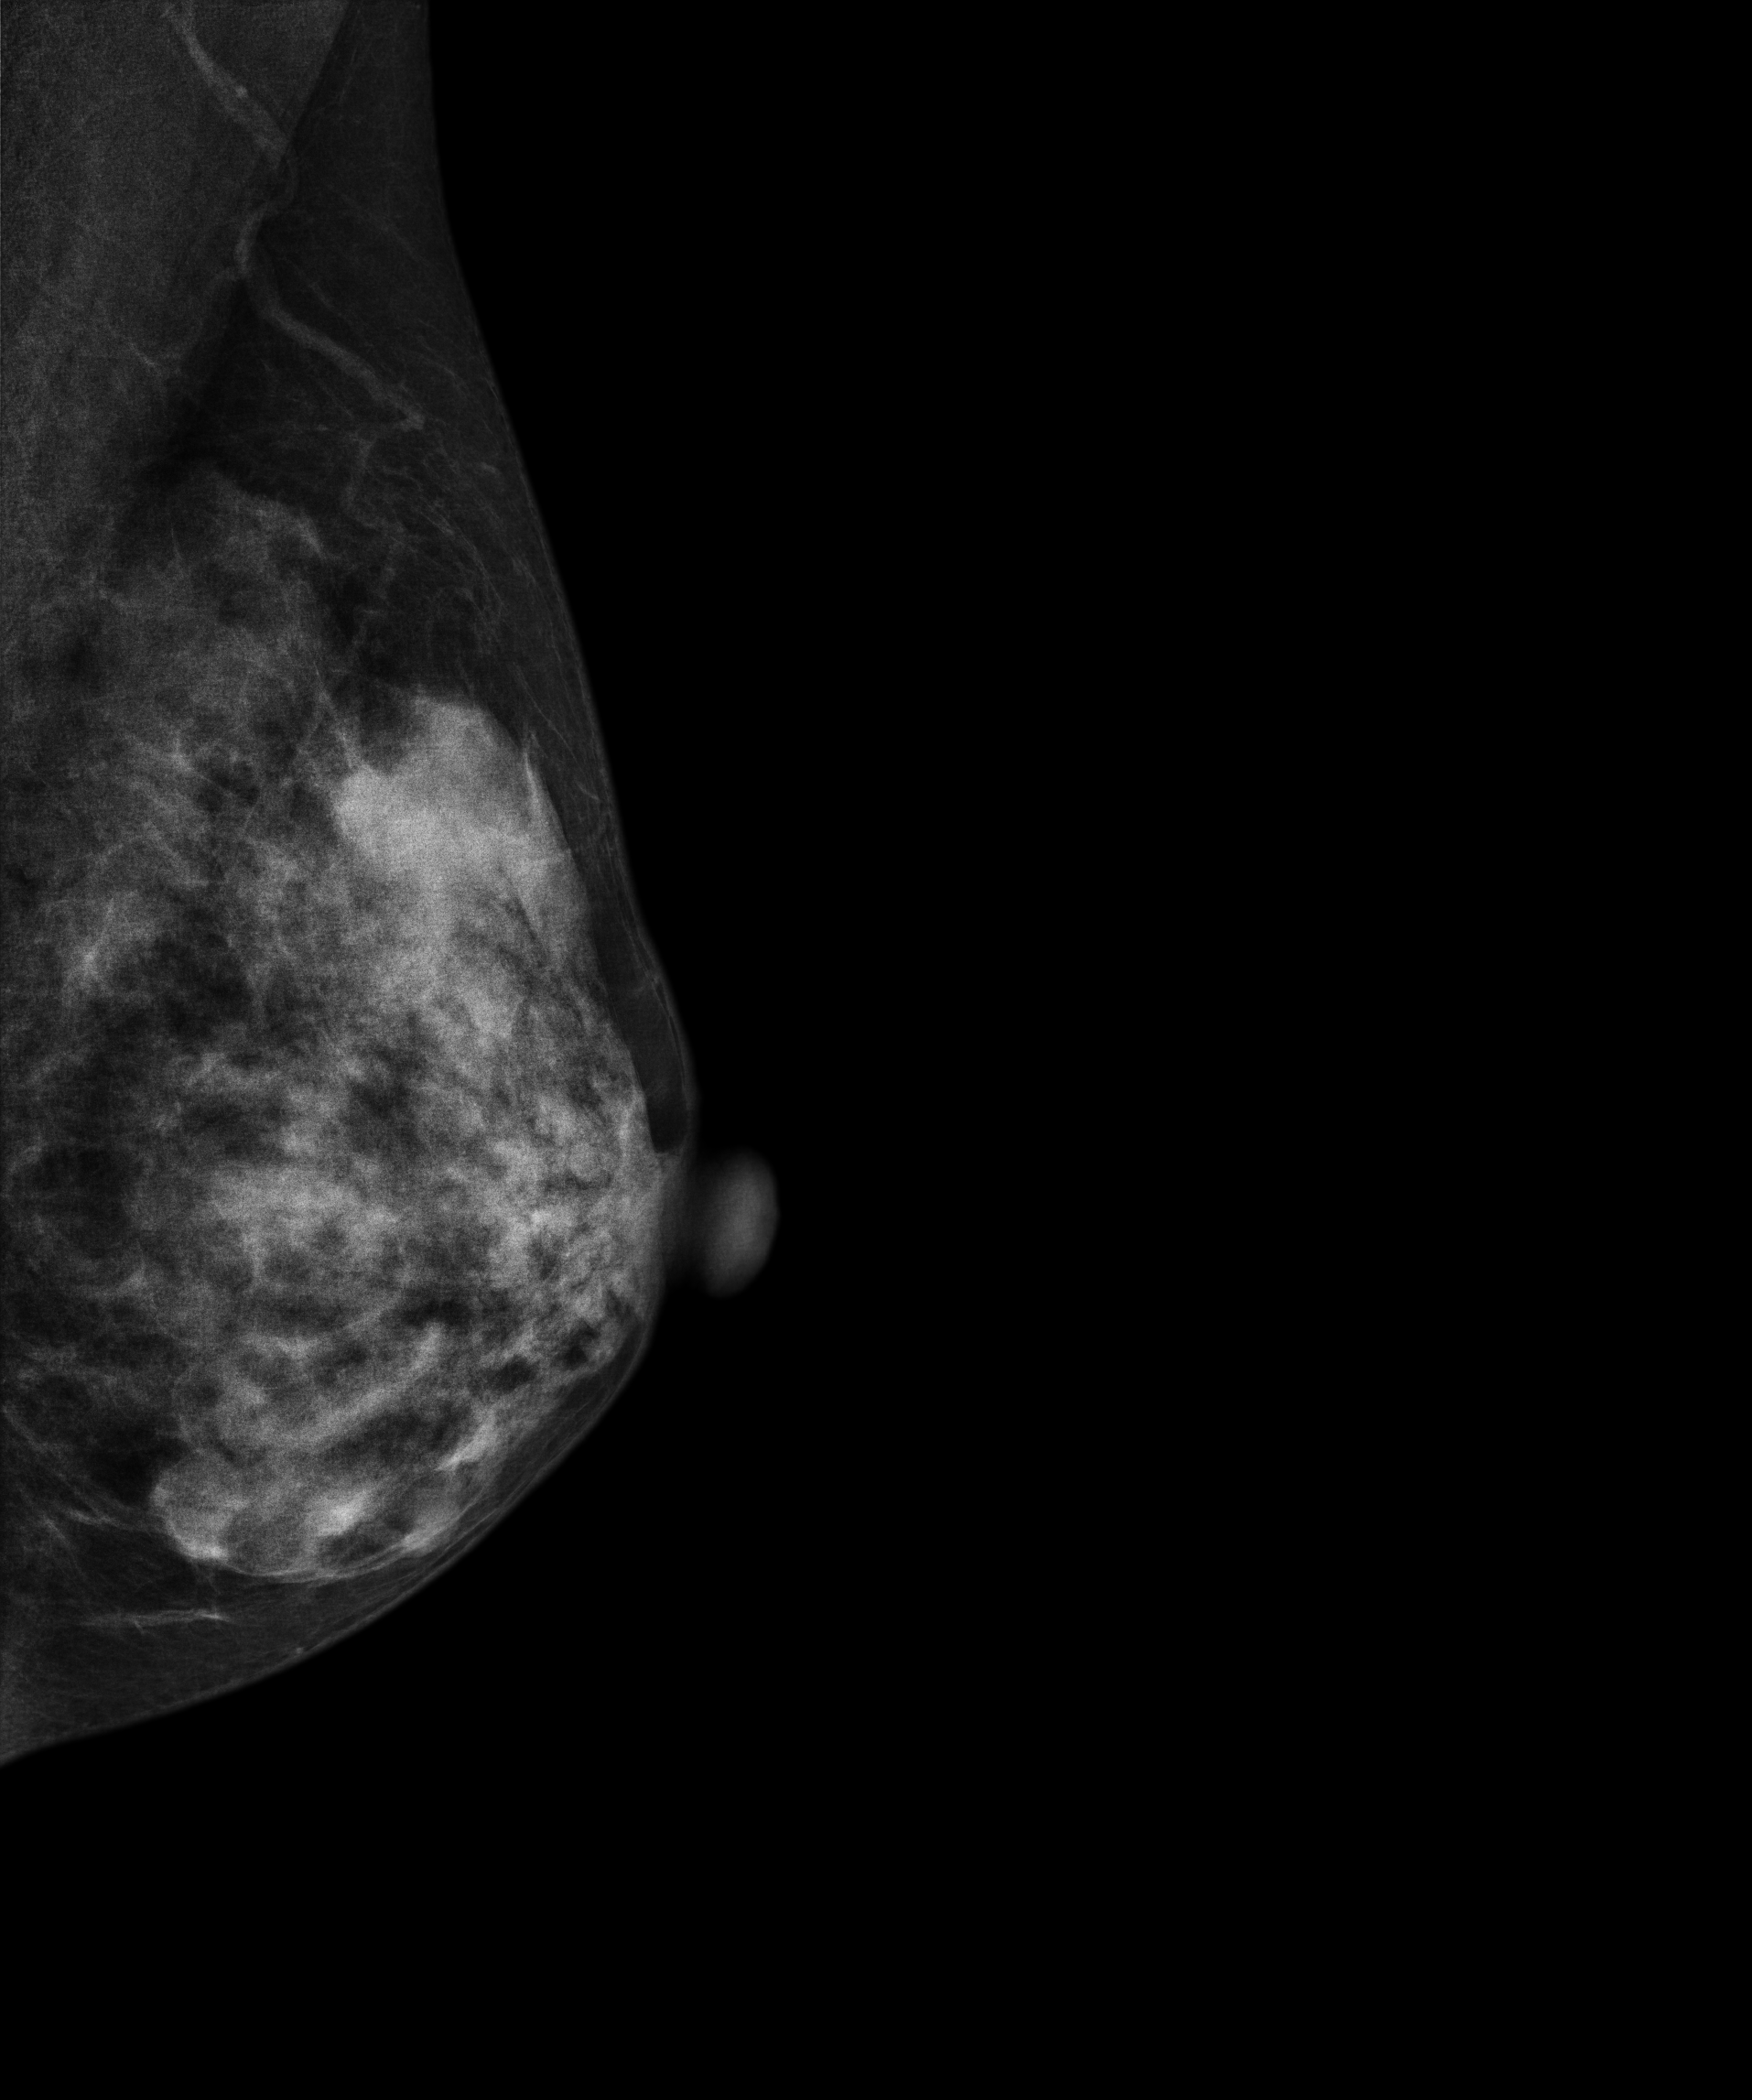
Left-breast mammogram, medio-lateral oblique. 44-year-old patient.
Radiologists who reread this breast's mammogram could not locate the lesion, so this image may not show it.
This breast has a mass, biopsy-confirmed benign.